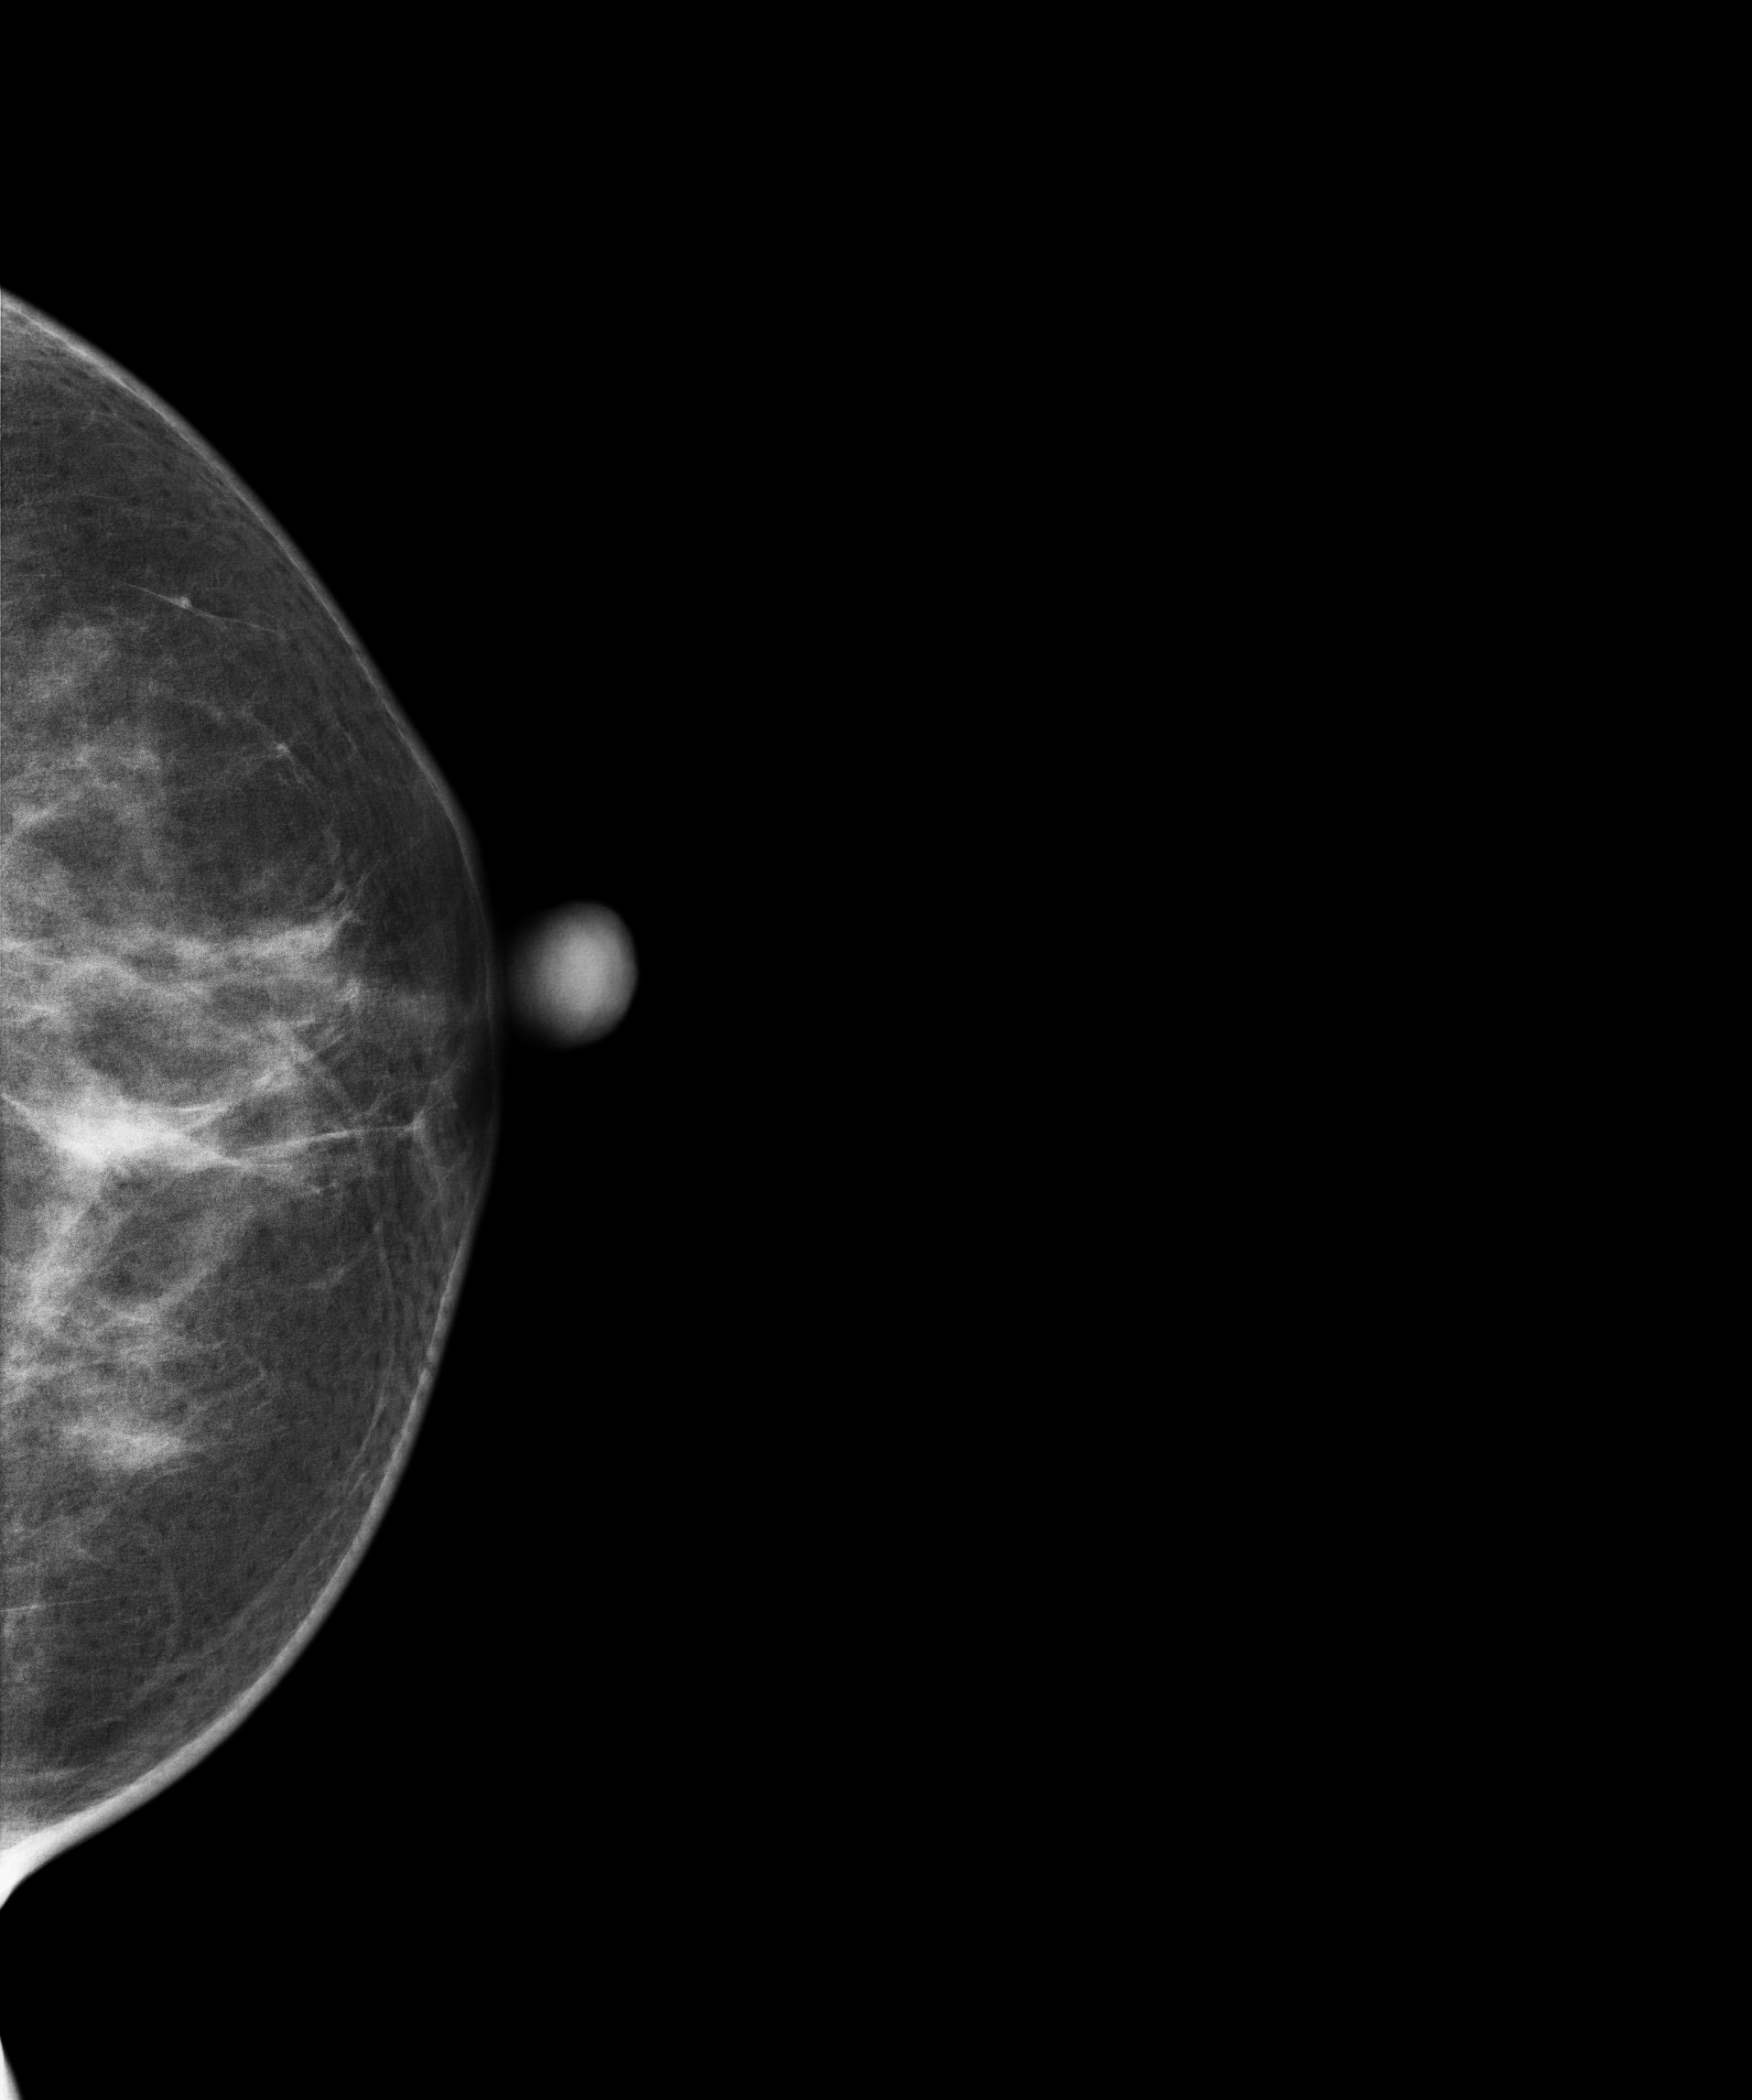
CC mammogram of the left breast. 50 y/o patient.
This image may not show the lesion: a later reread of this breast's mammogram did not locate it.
This breast has a mass and calcifications, biopsy-confirmed malignant.